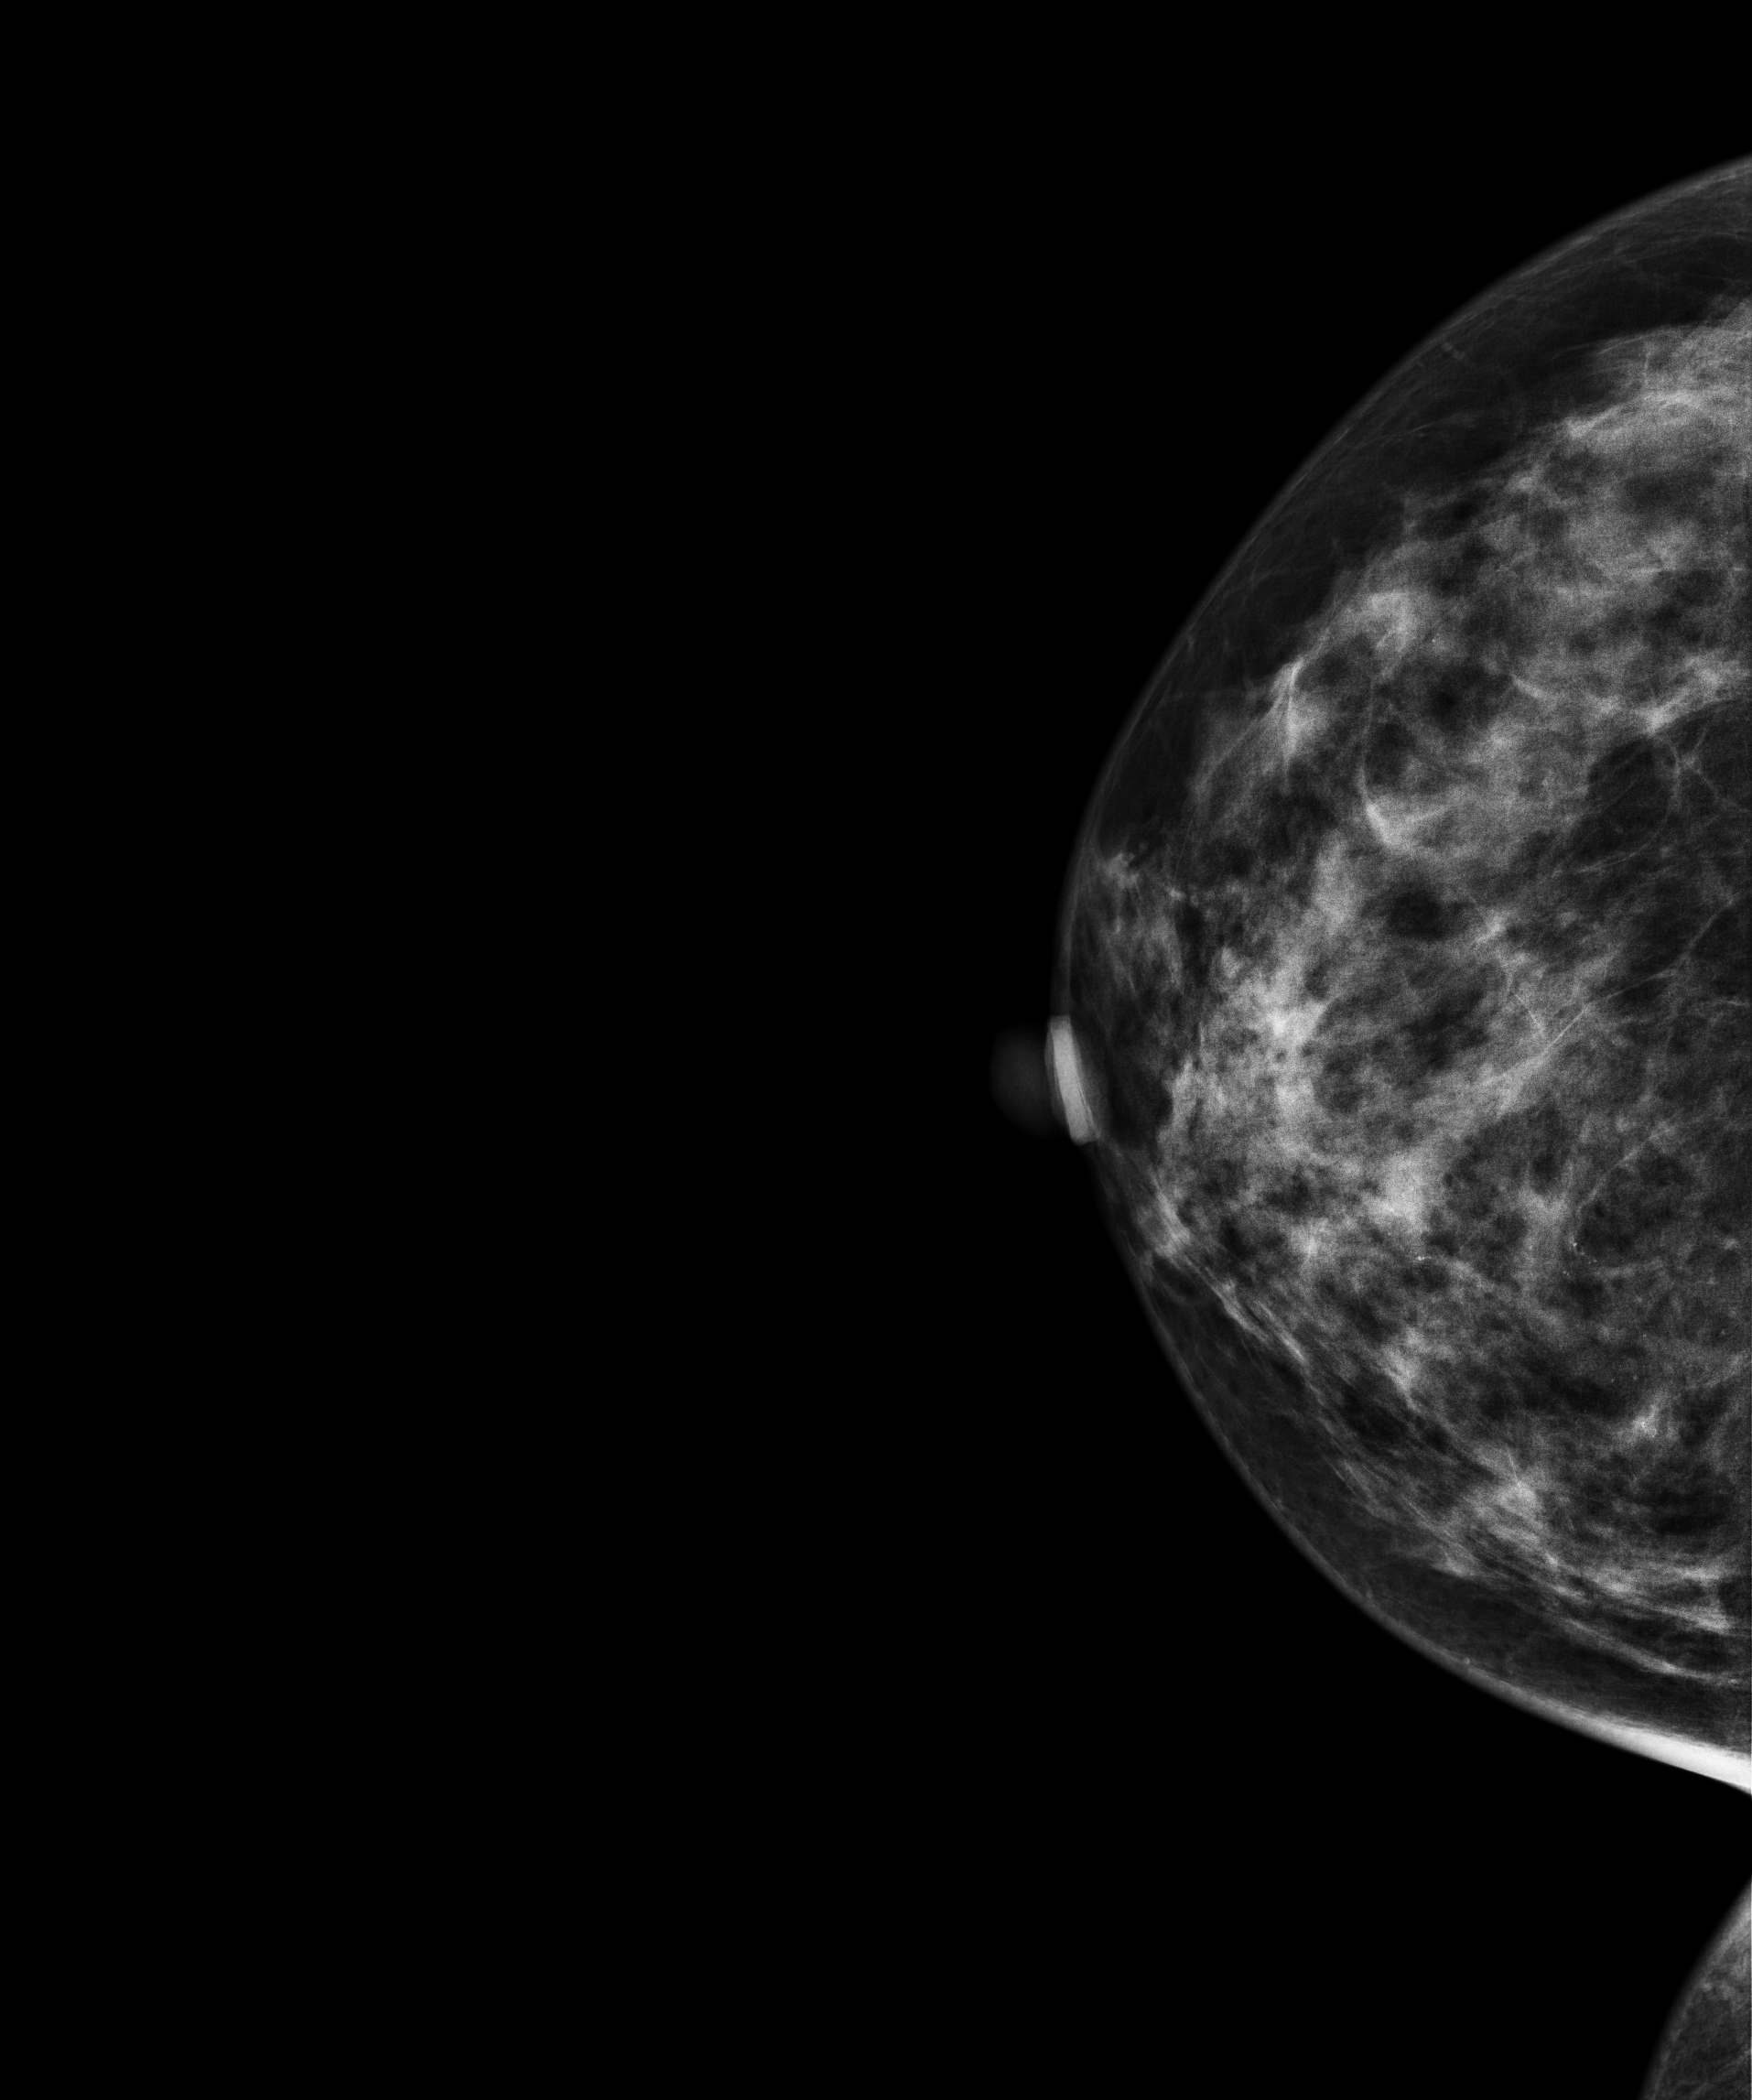
Right-breast mammogram, CC. 50-year-old patient.
This breast has a mass, histologically confirmed malignant.